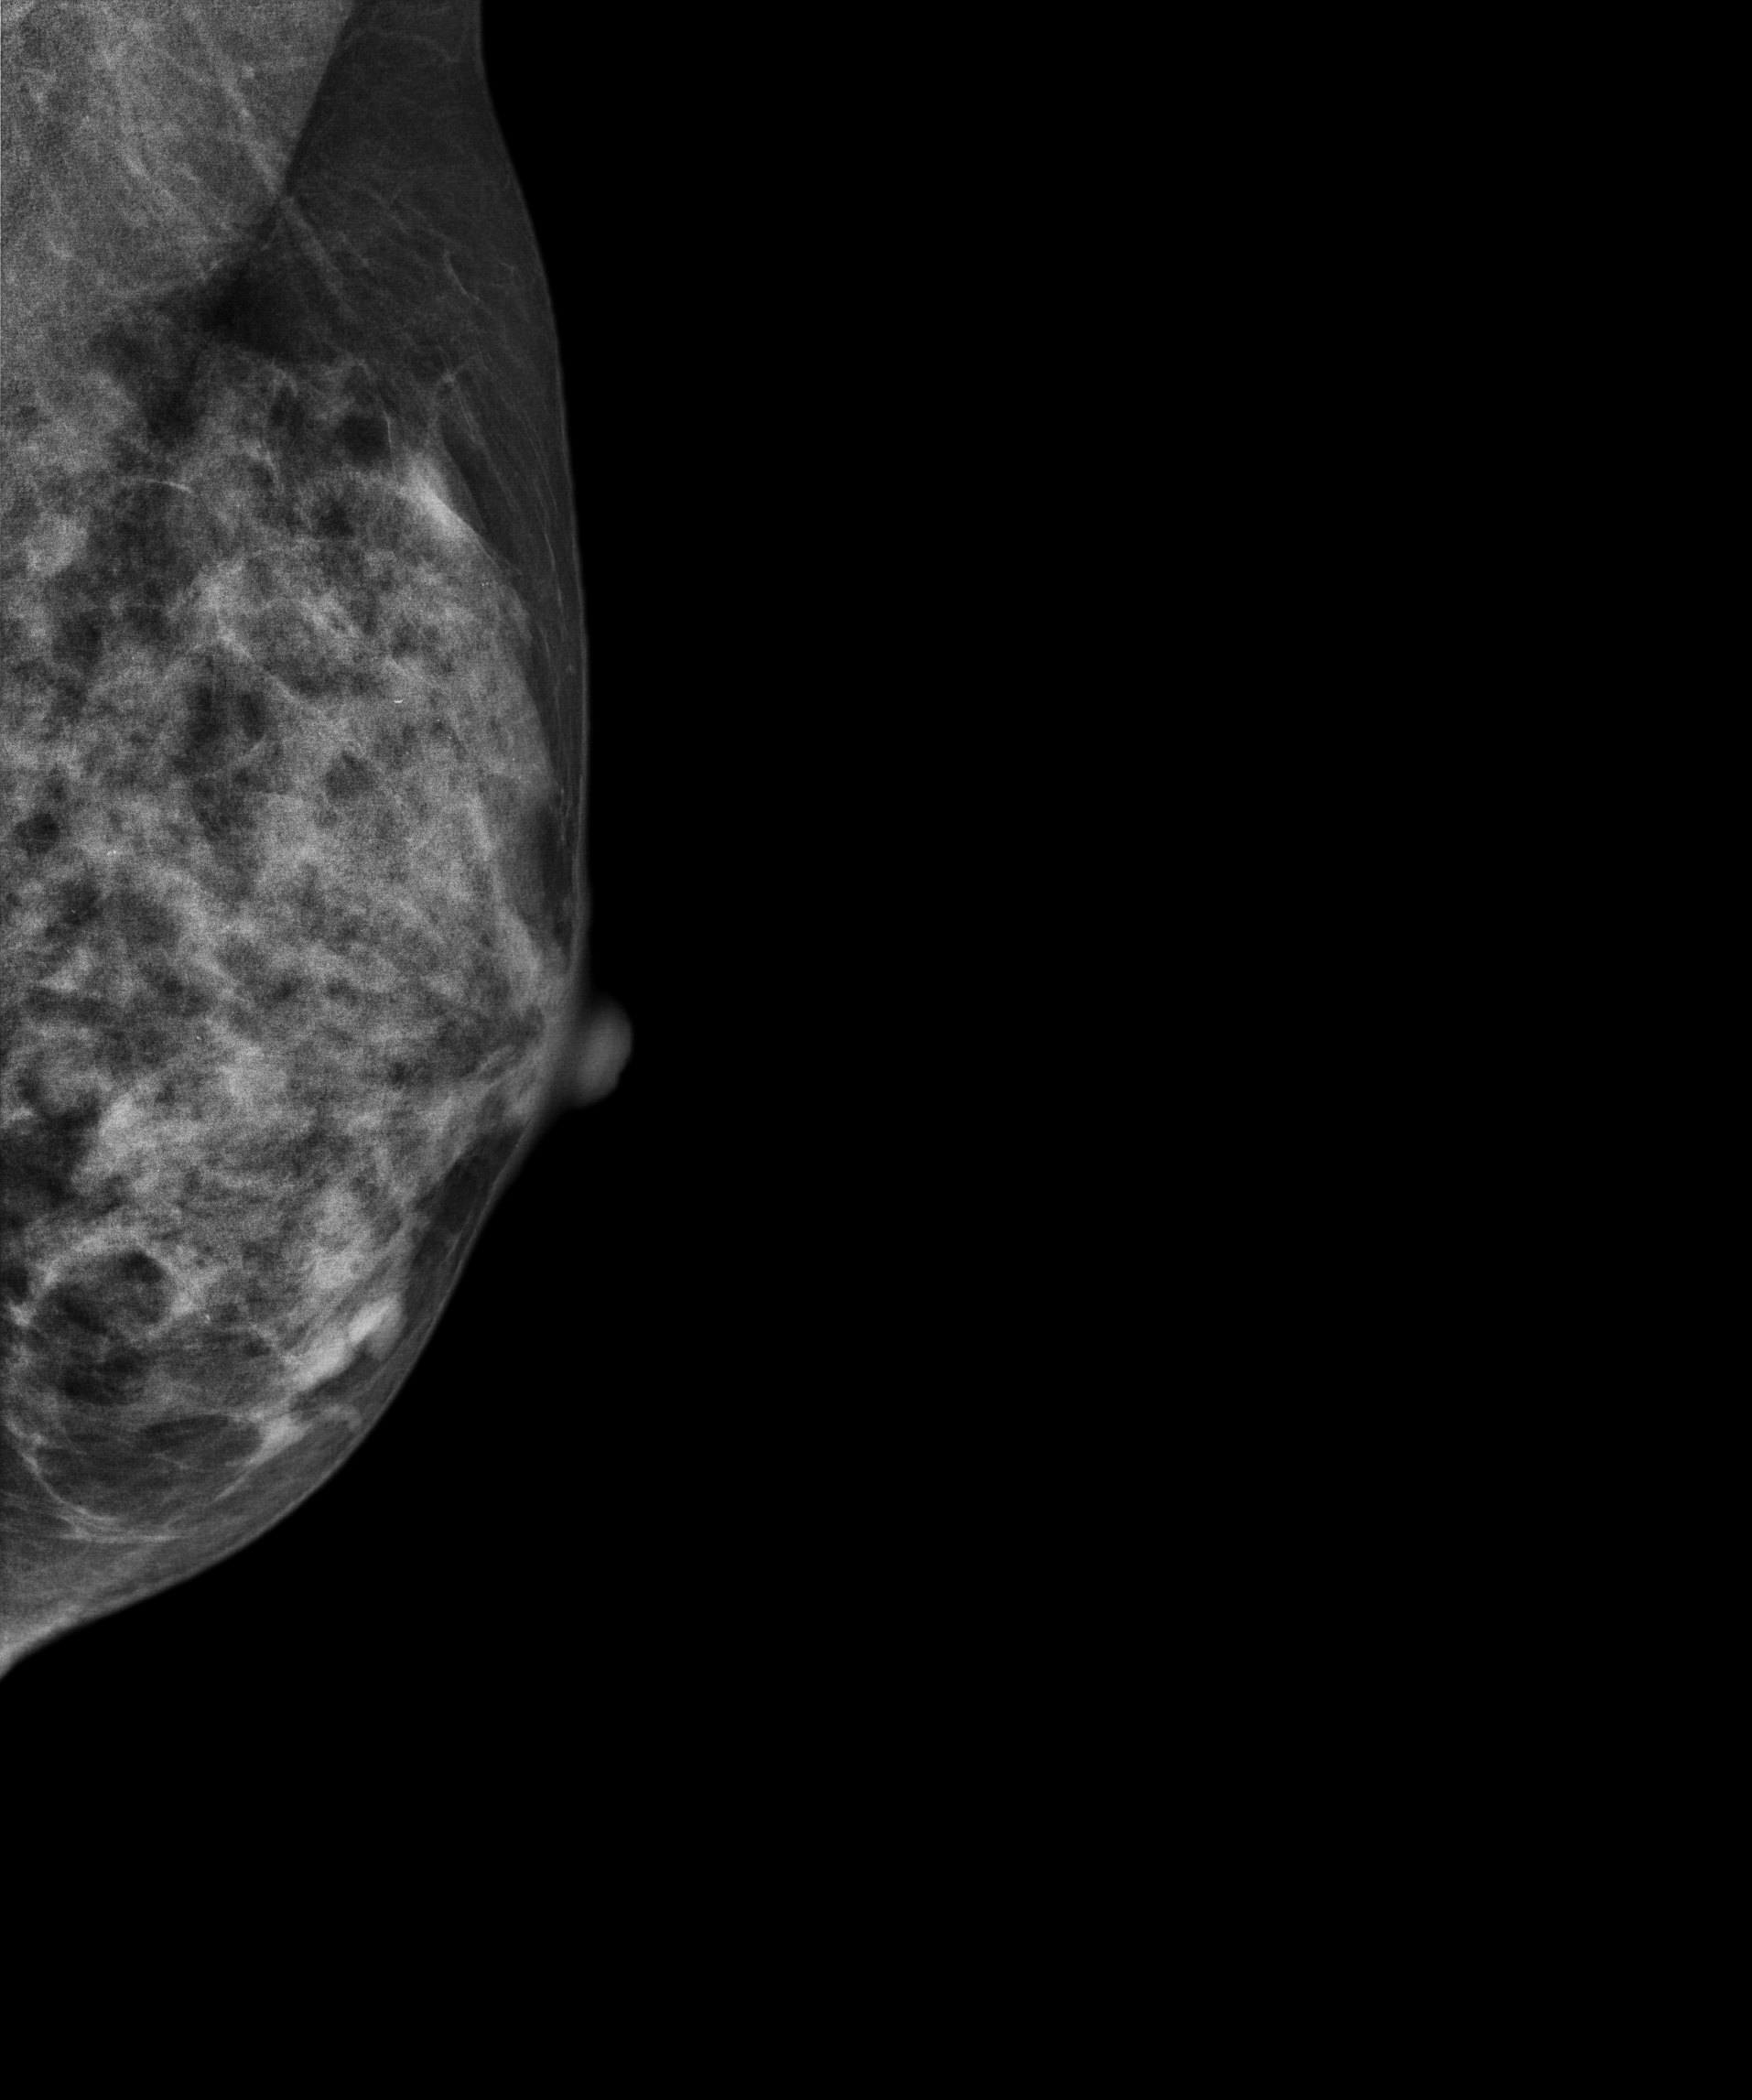
Mammogram, left breast, MLO view. 44 y/o patient.
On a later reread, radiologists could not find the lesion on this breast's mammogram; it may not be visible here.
This breast has a mass and calcifications, biopsy-confirmed benign.